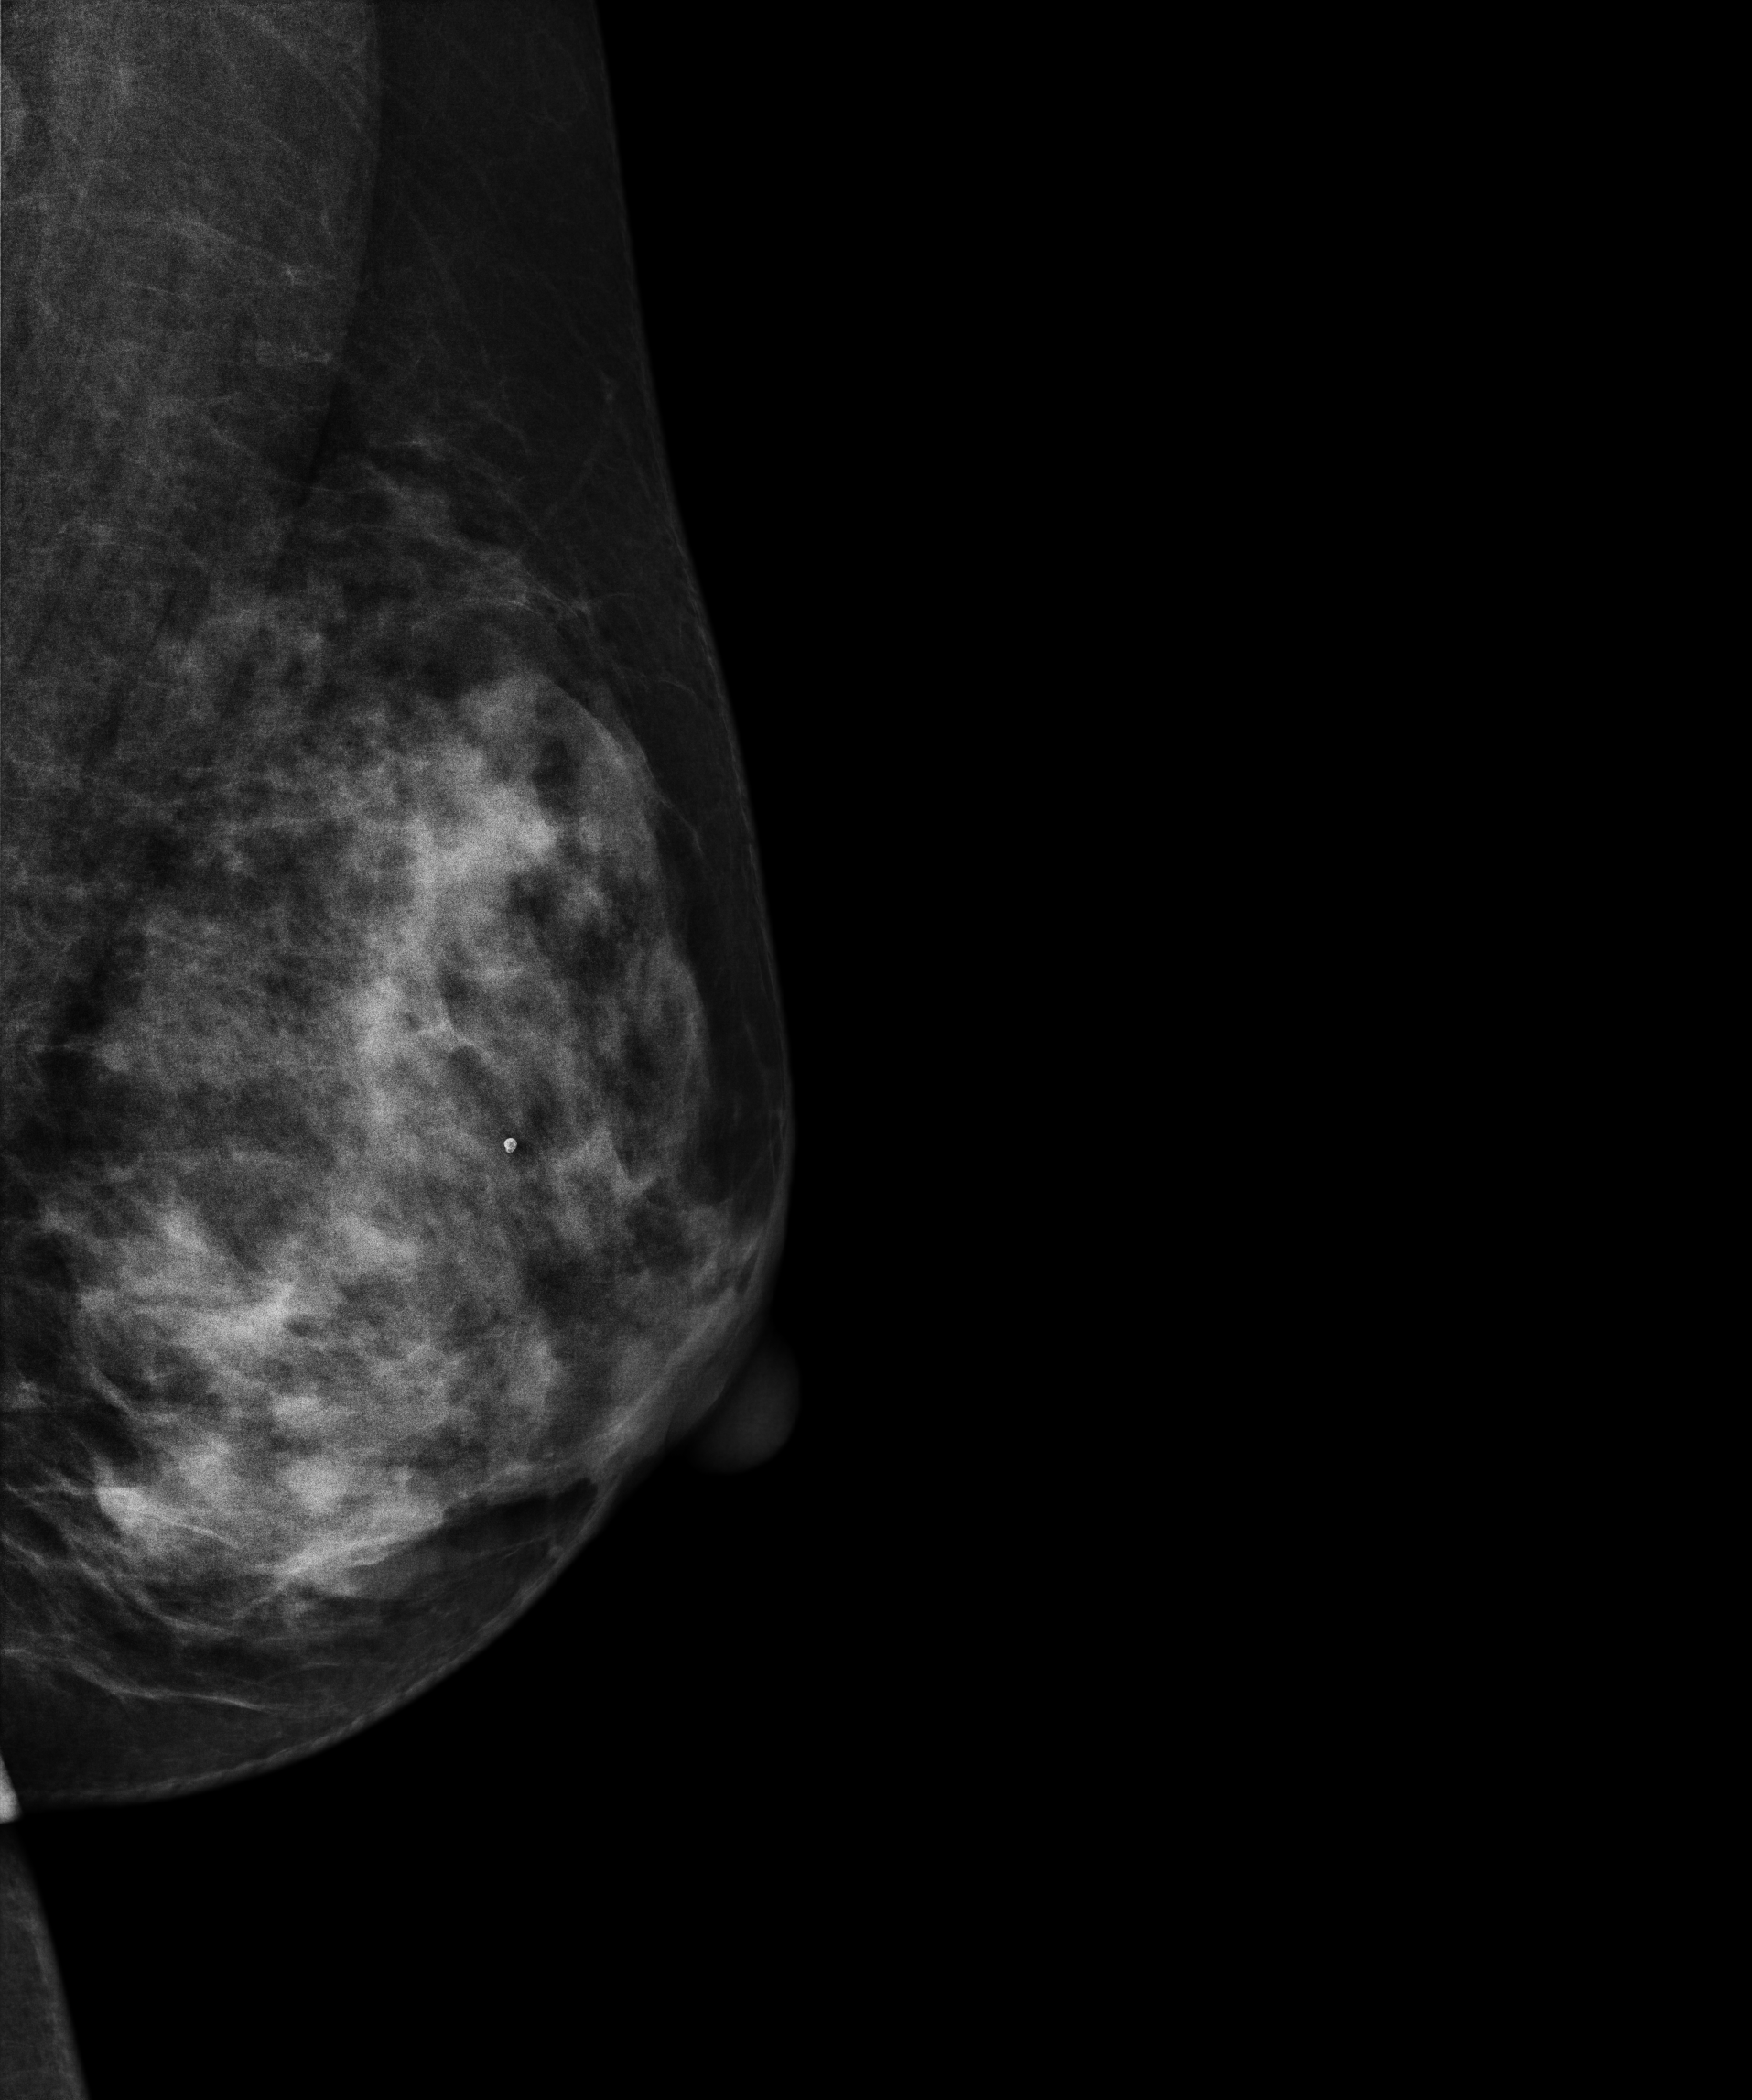
Mammogram — left MLO. Patient age 51.
Contralateral breast — no documented abnormality on this side.